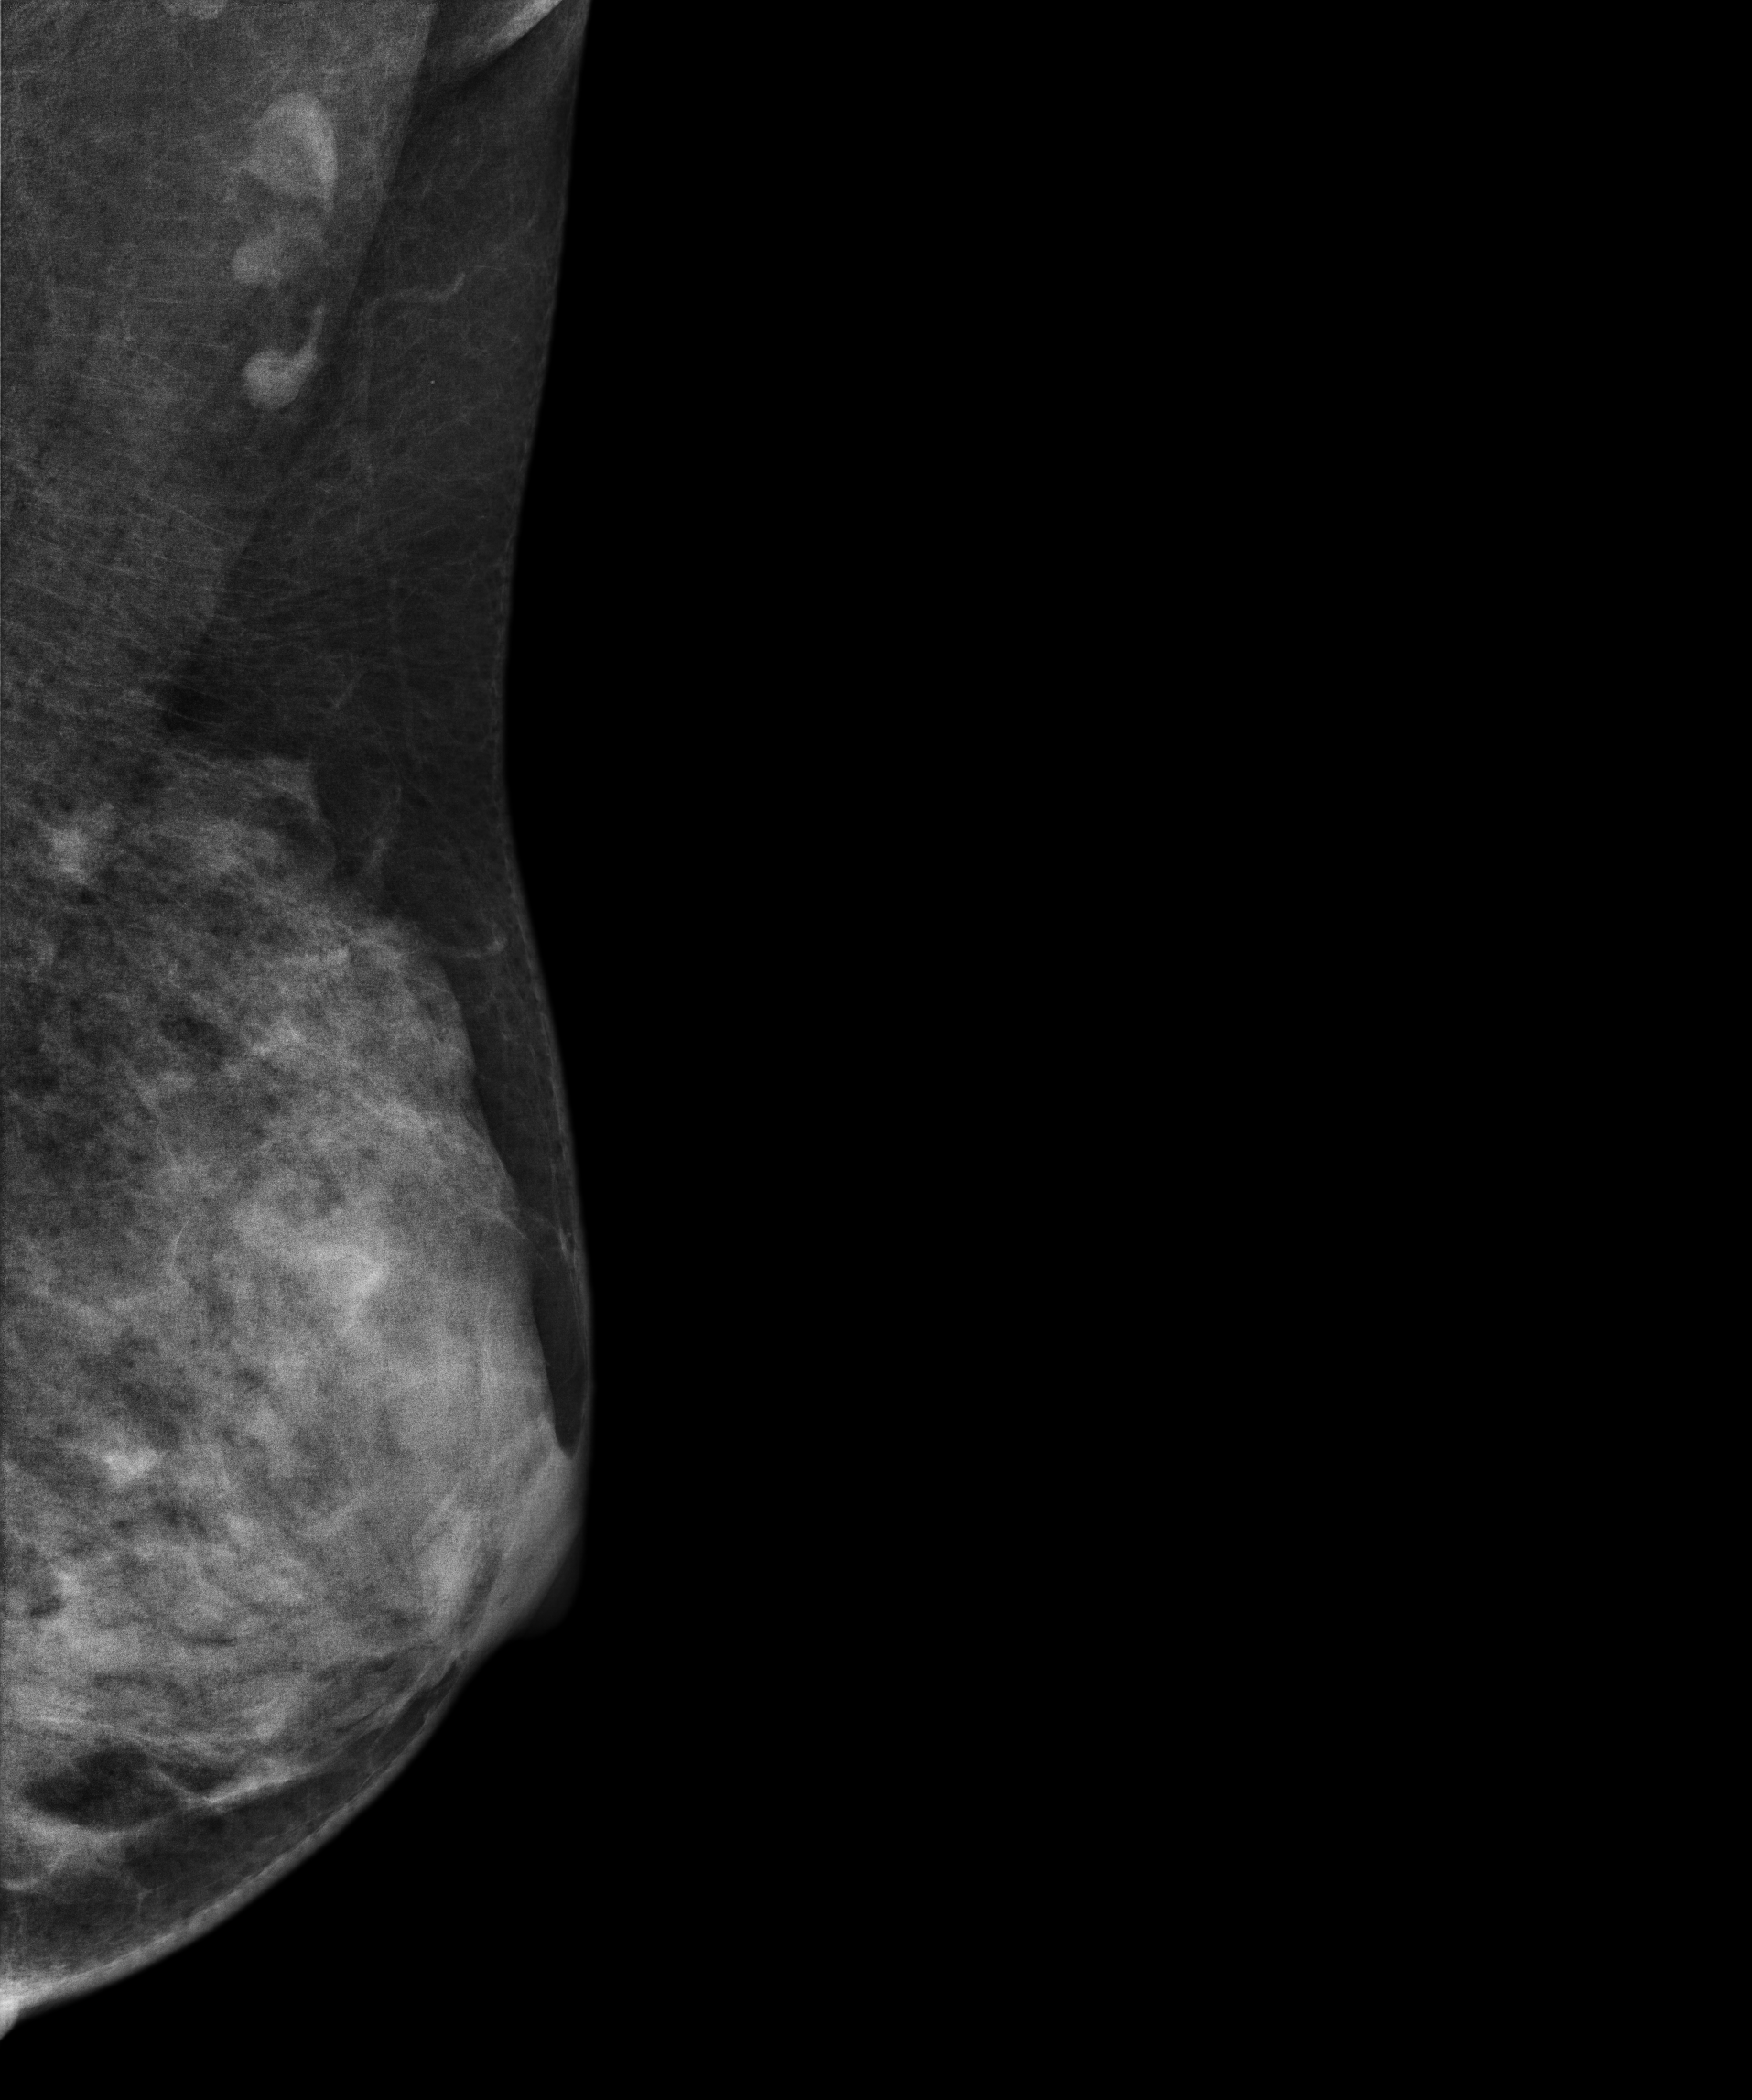
Mammogram, left breast, MLO view. 44 y/o patient.
This breast has a mass, biopsy-confirmed malignant. Molecular subtype: luminal B.